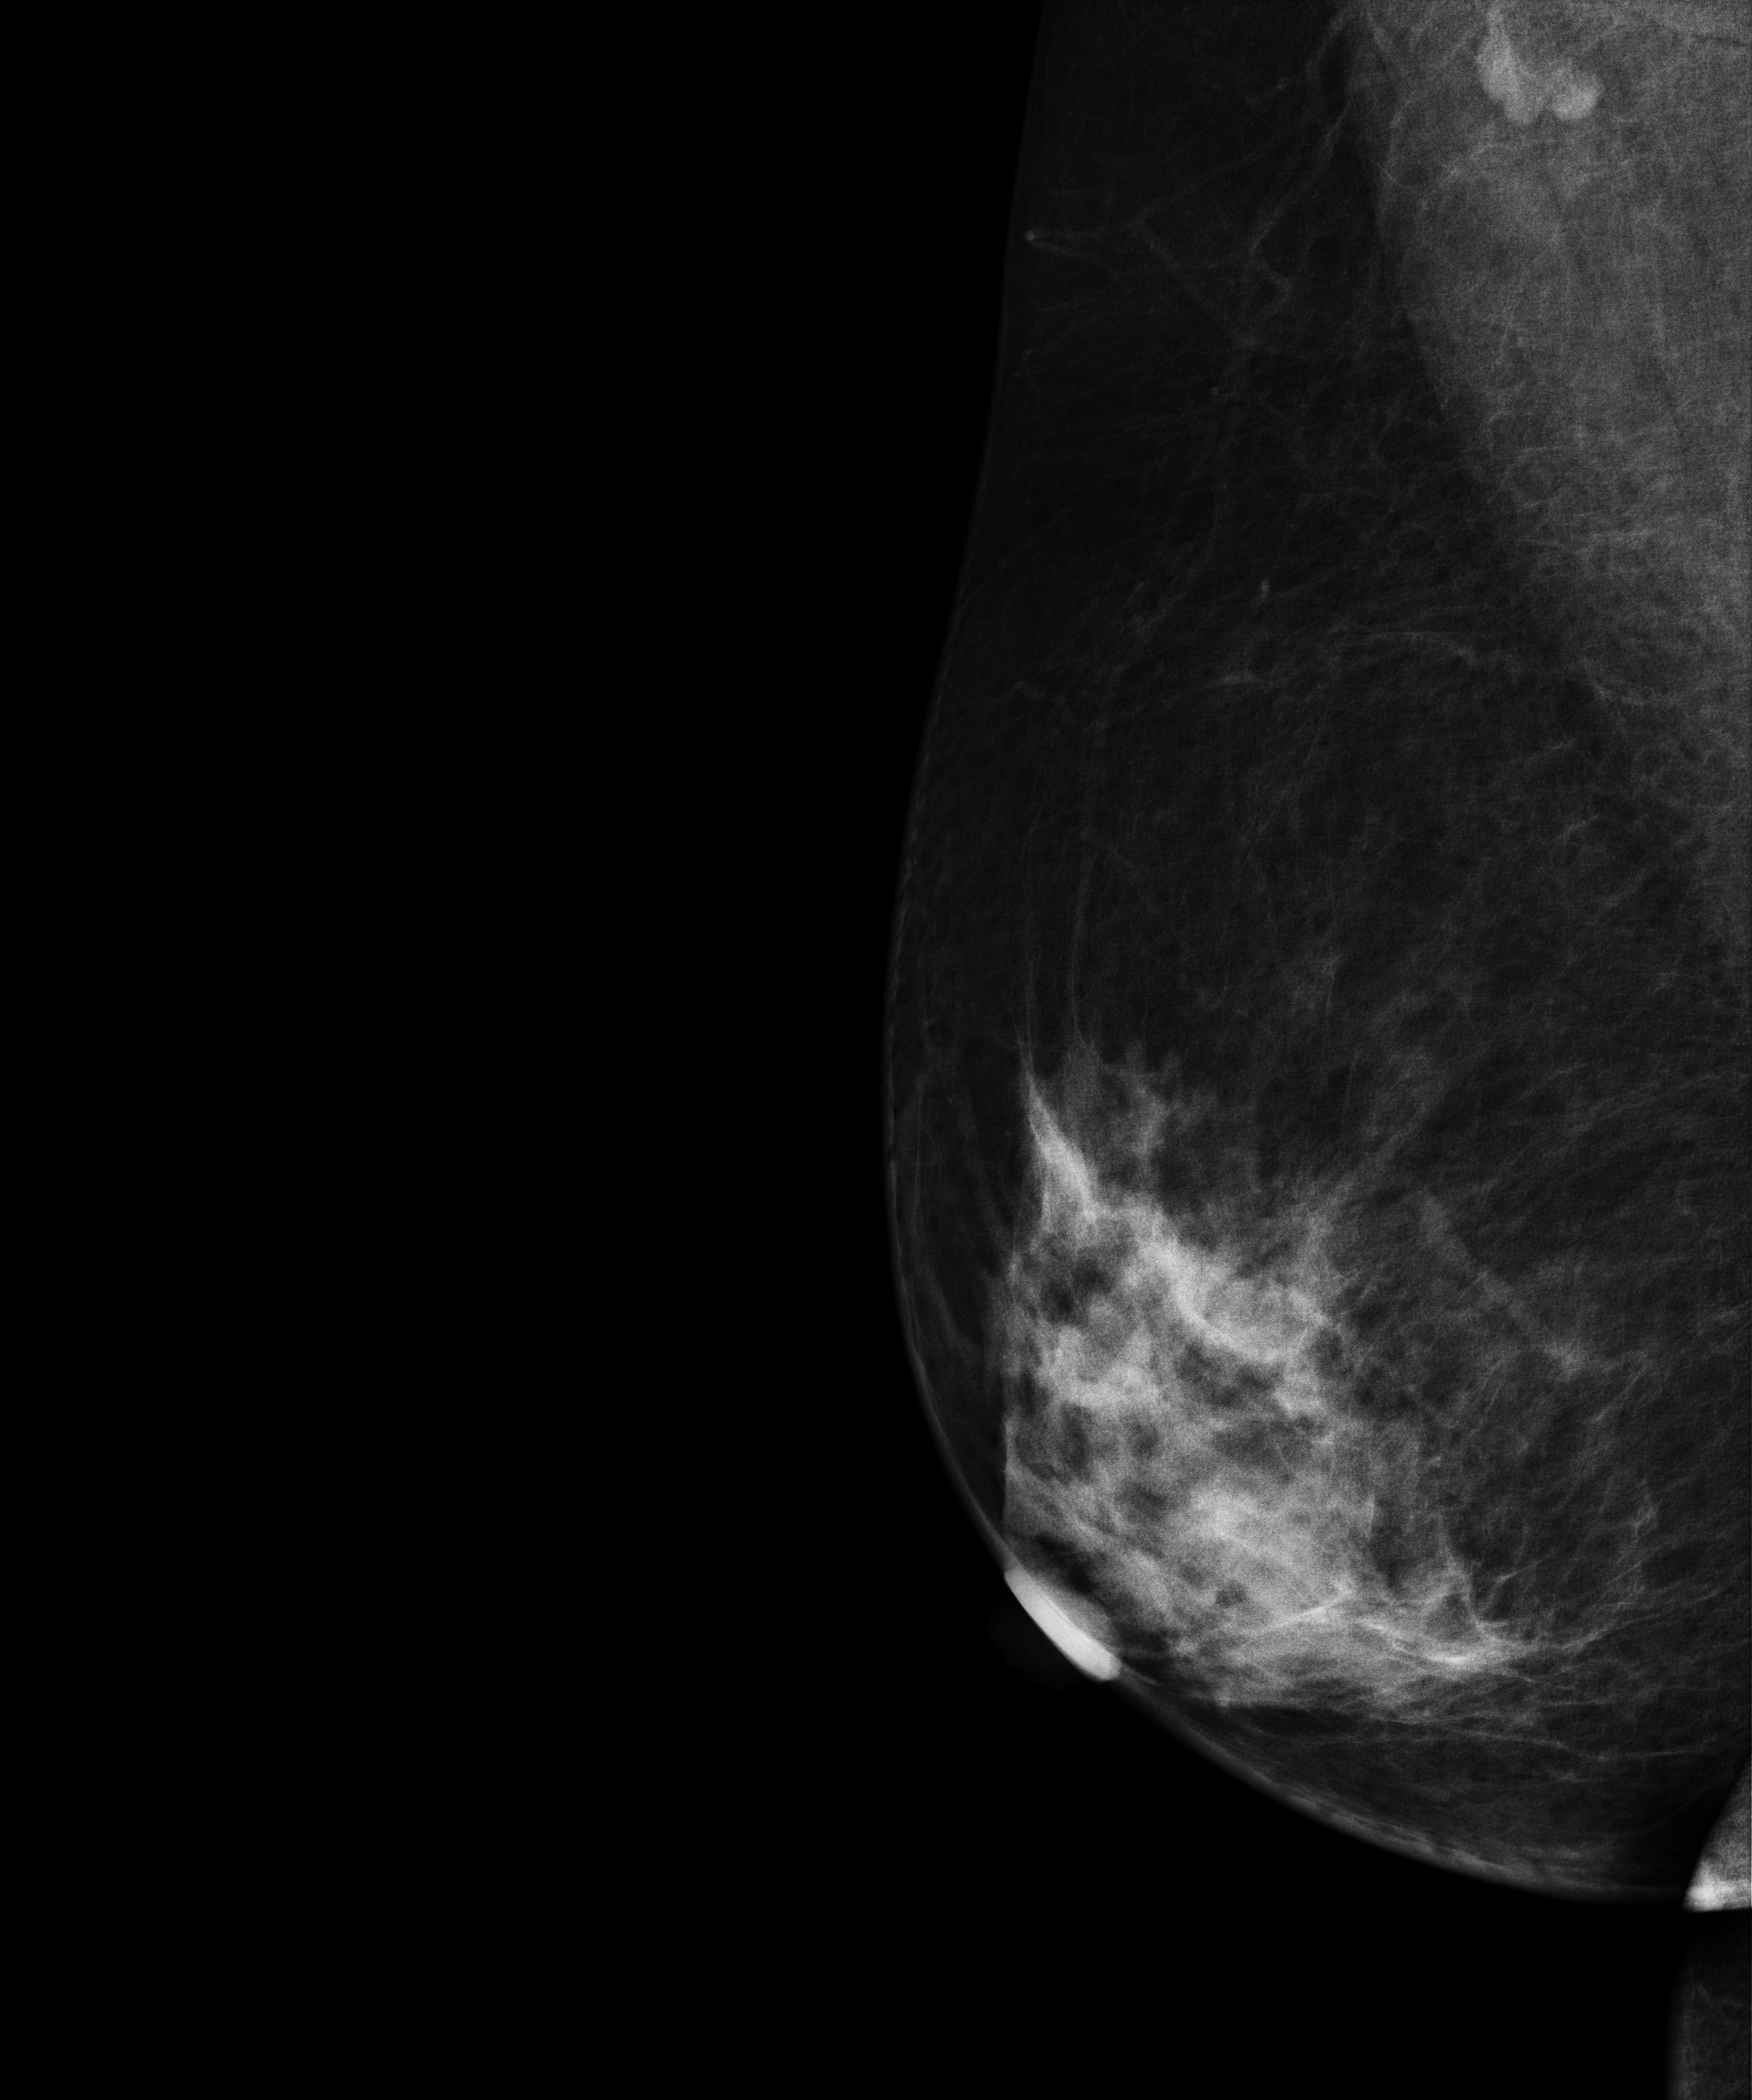
Mammogram, right breast, MLO view. 43-year-old patient.
Contralateral breast — no documented abnormality on this side.